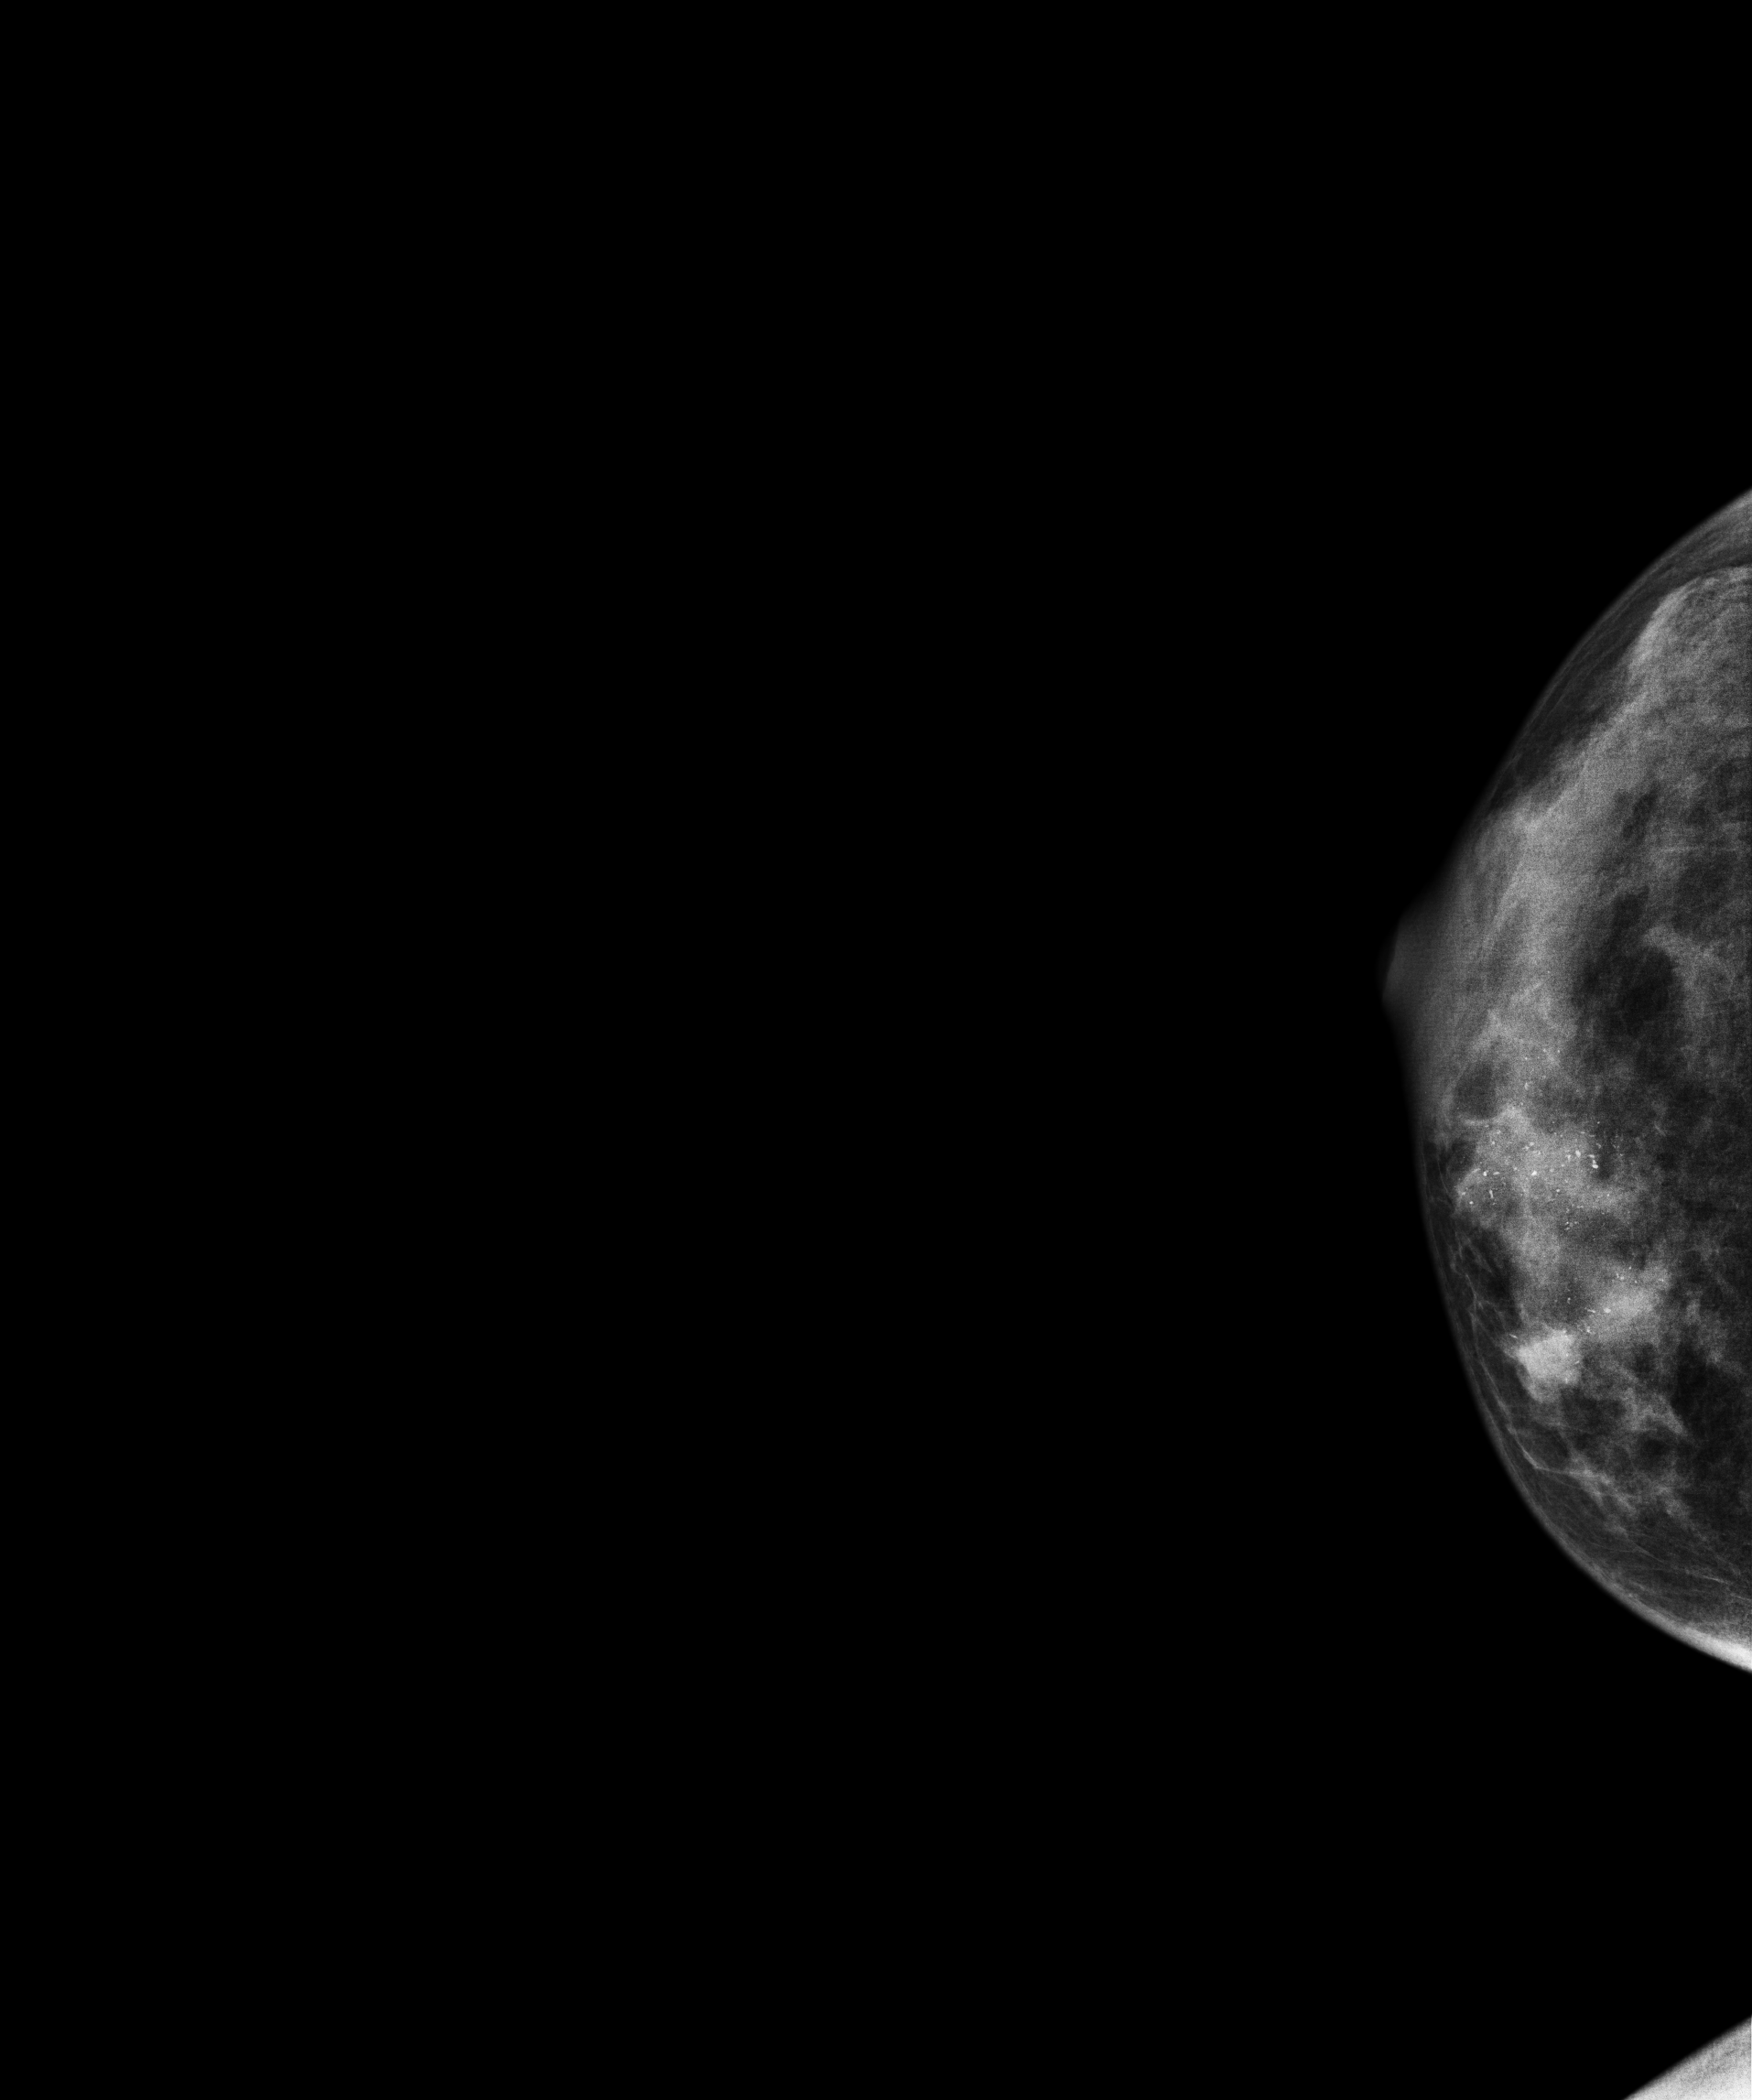
Digital mammography. Right breast, cranio-caudal projection. Patient age 32.
This breast has a mass and calcifications, histologically confirmed malignant.